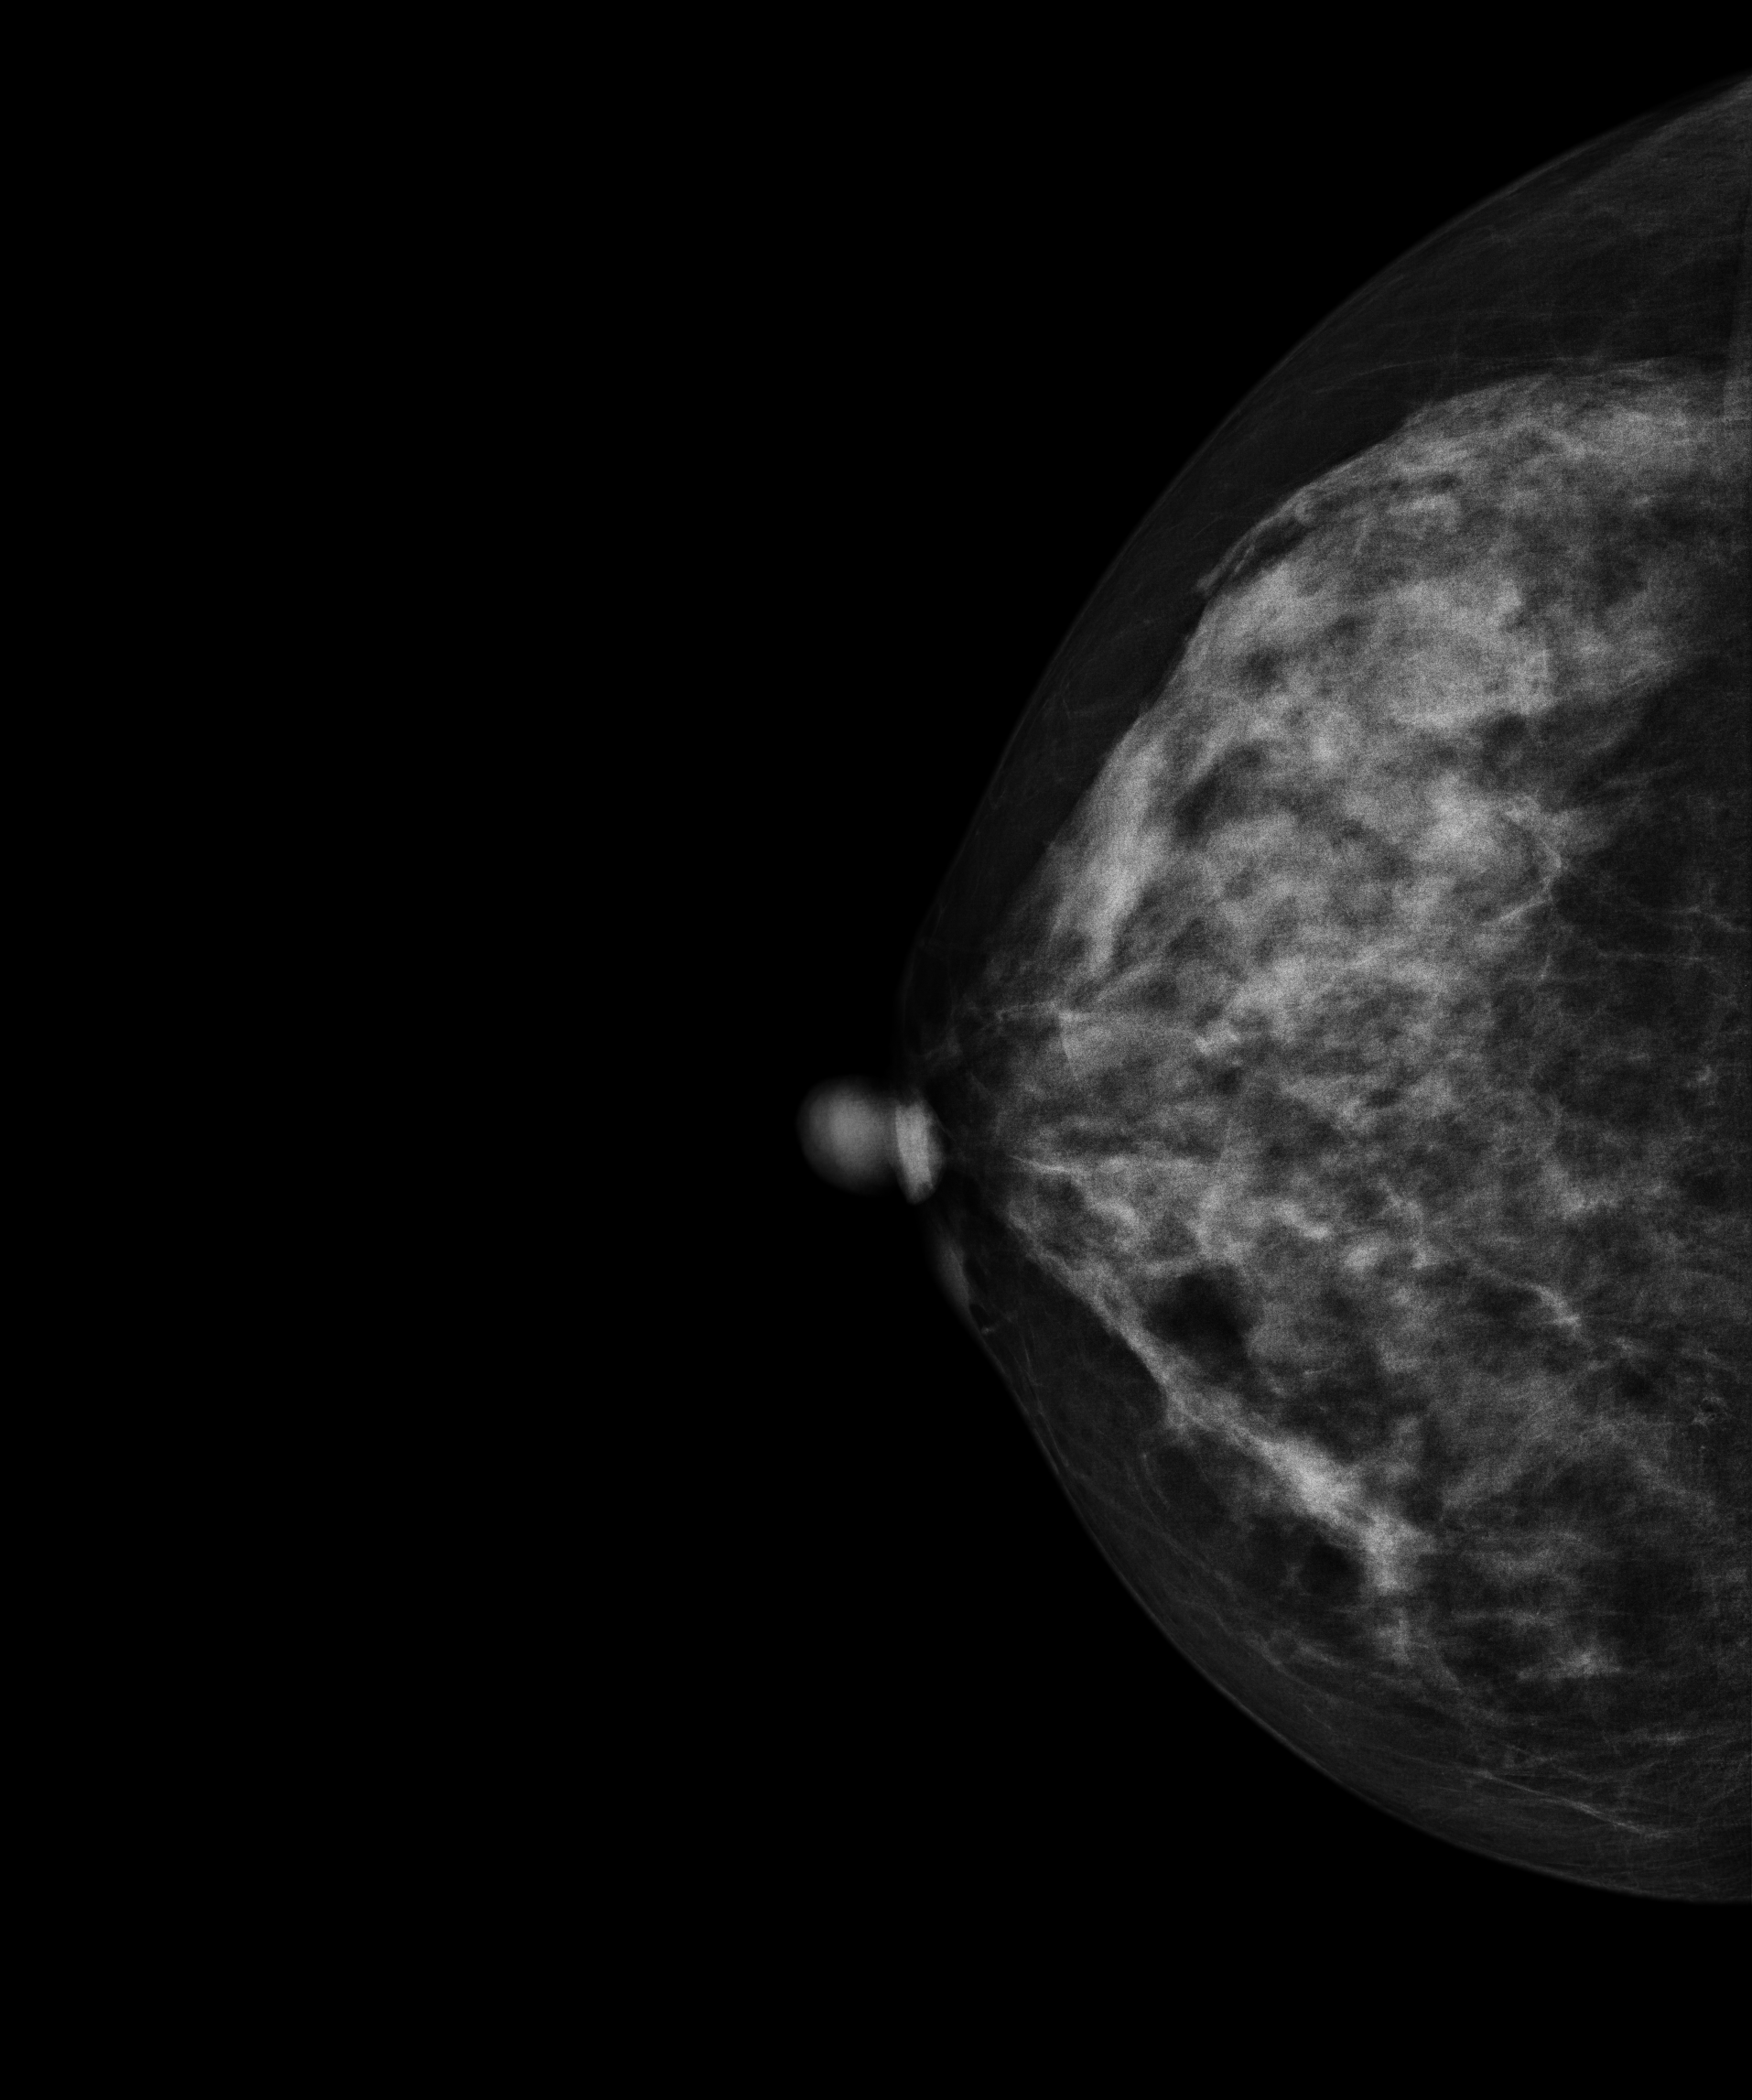
Right-breast mammogram, CC. 44-year-old patient.
Contralateral breast — no documented abnormality on this side.